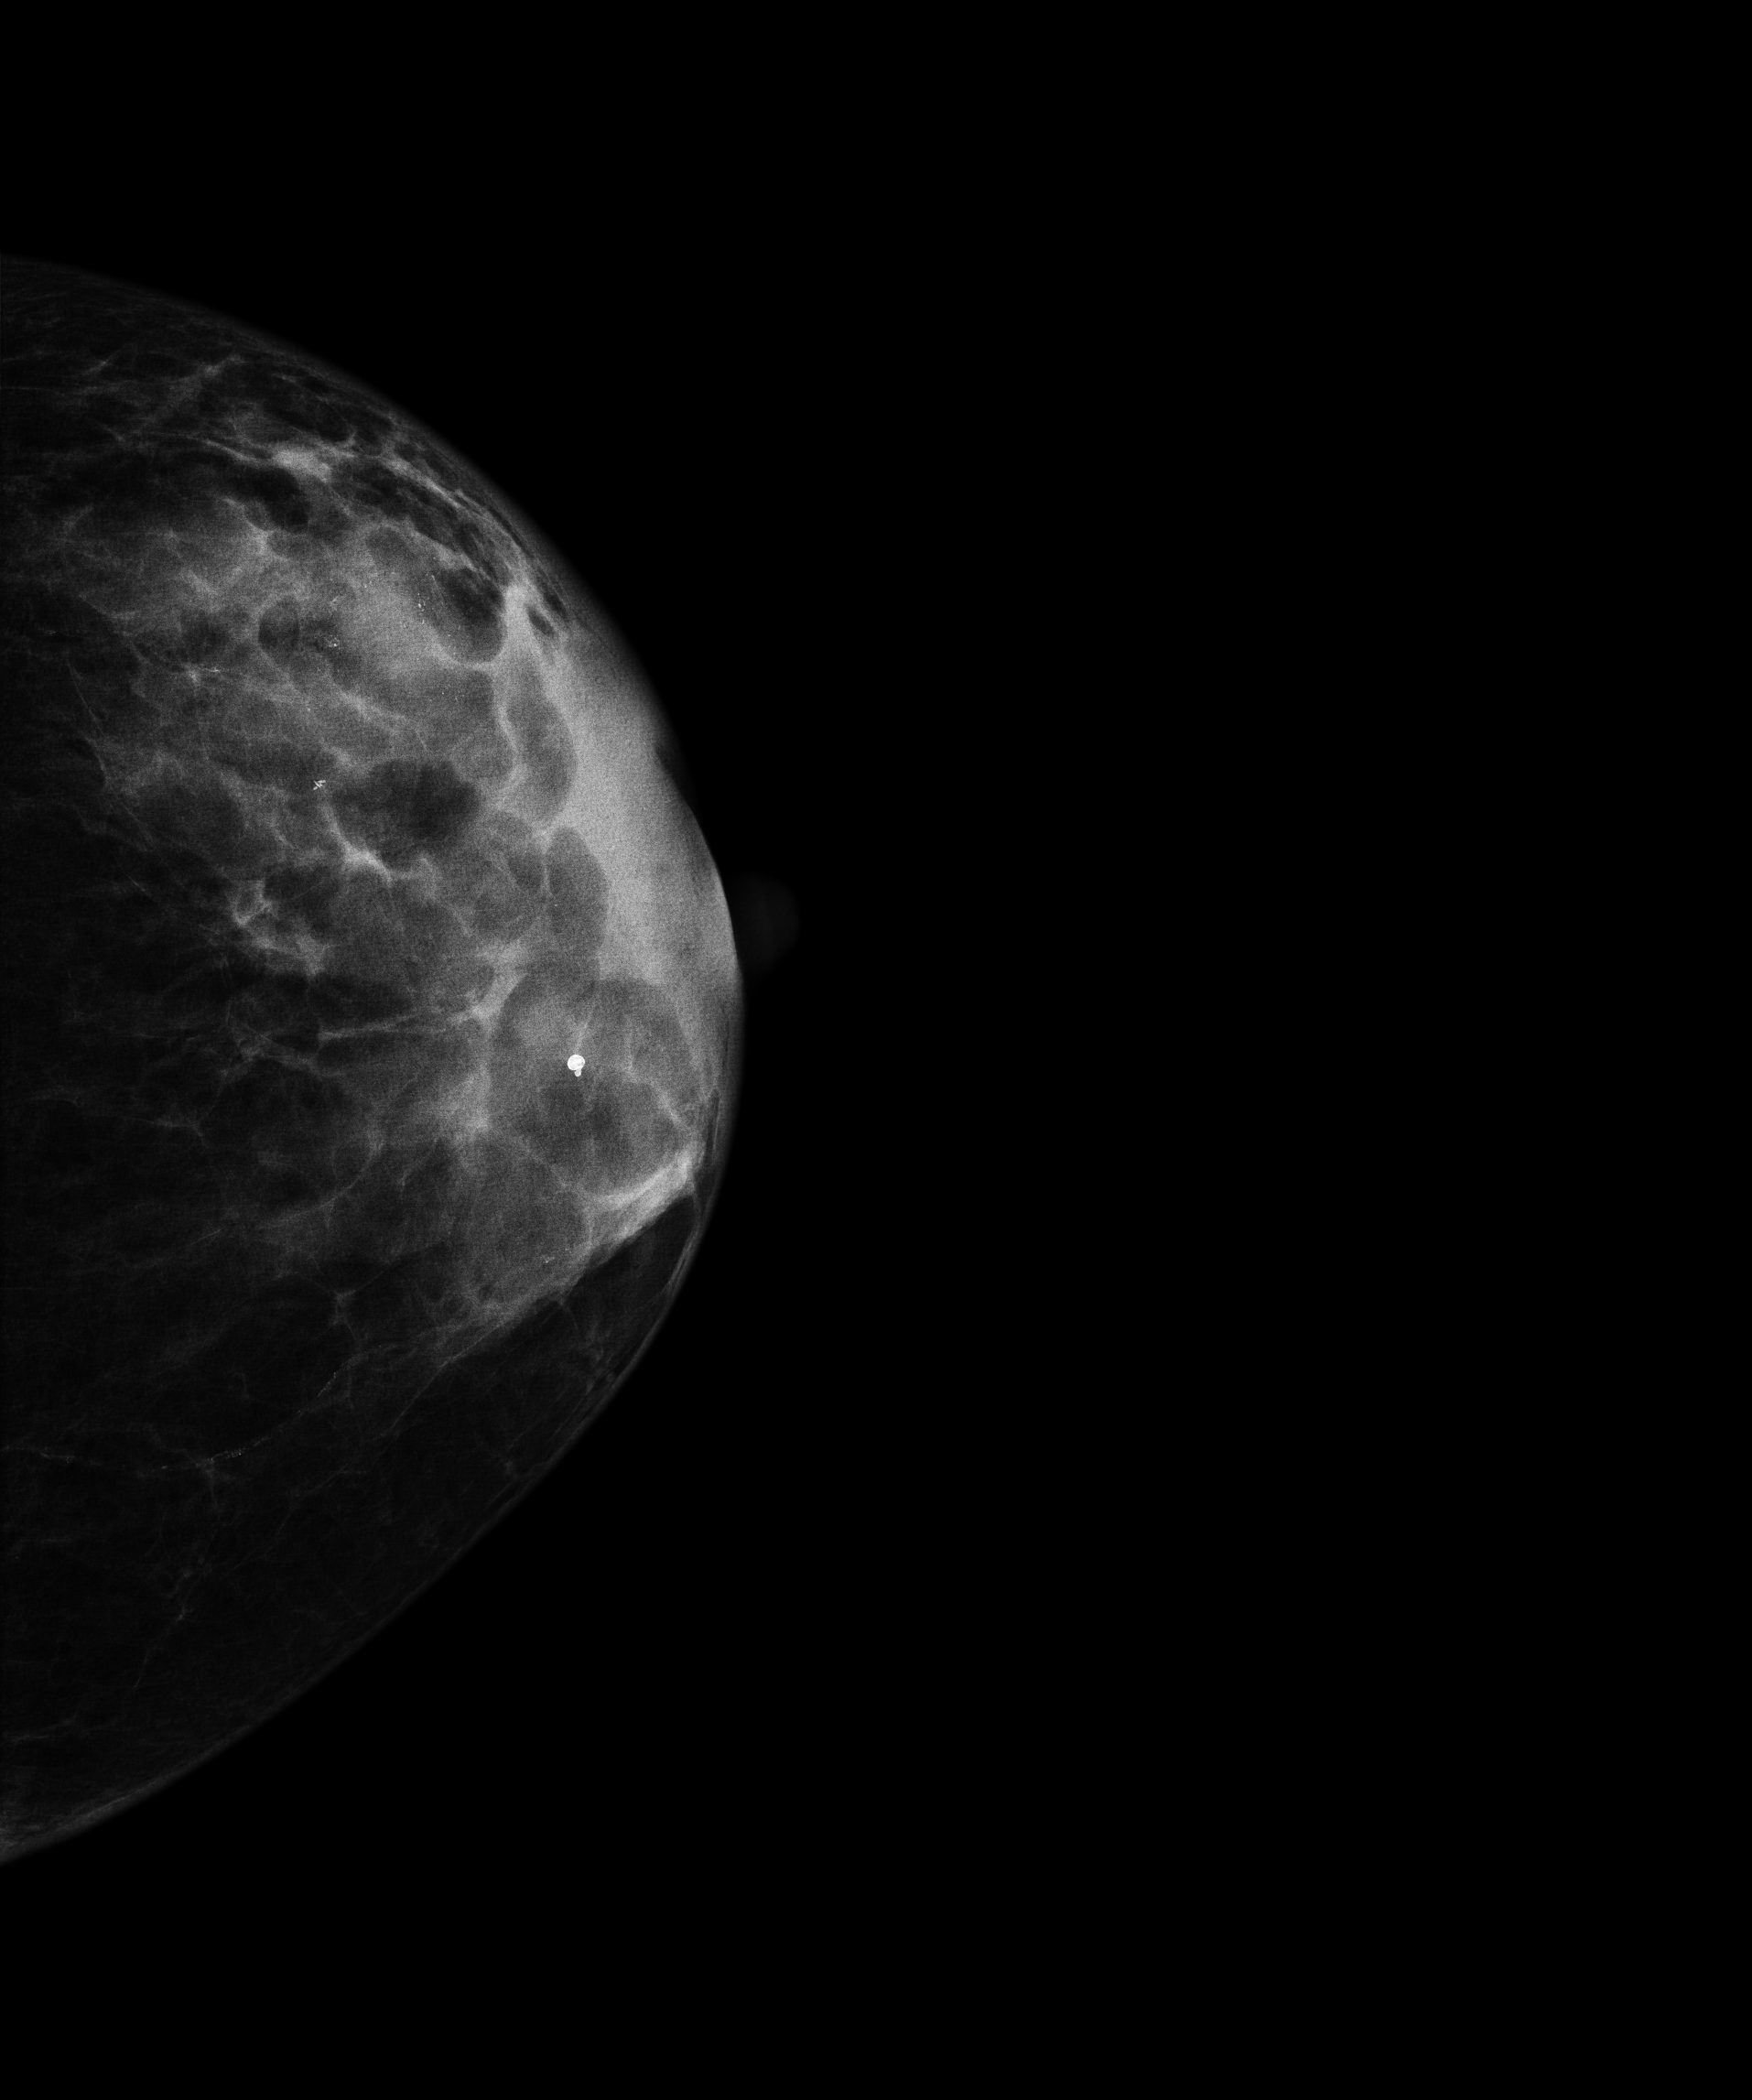
Digital mammography. Left breast, cranio-caudal projection. 62-year-old patient.
This breast has calcifications, histologically confirmed malignant.